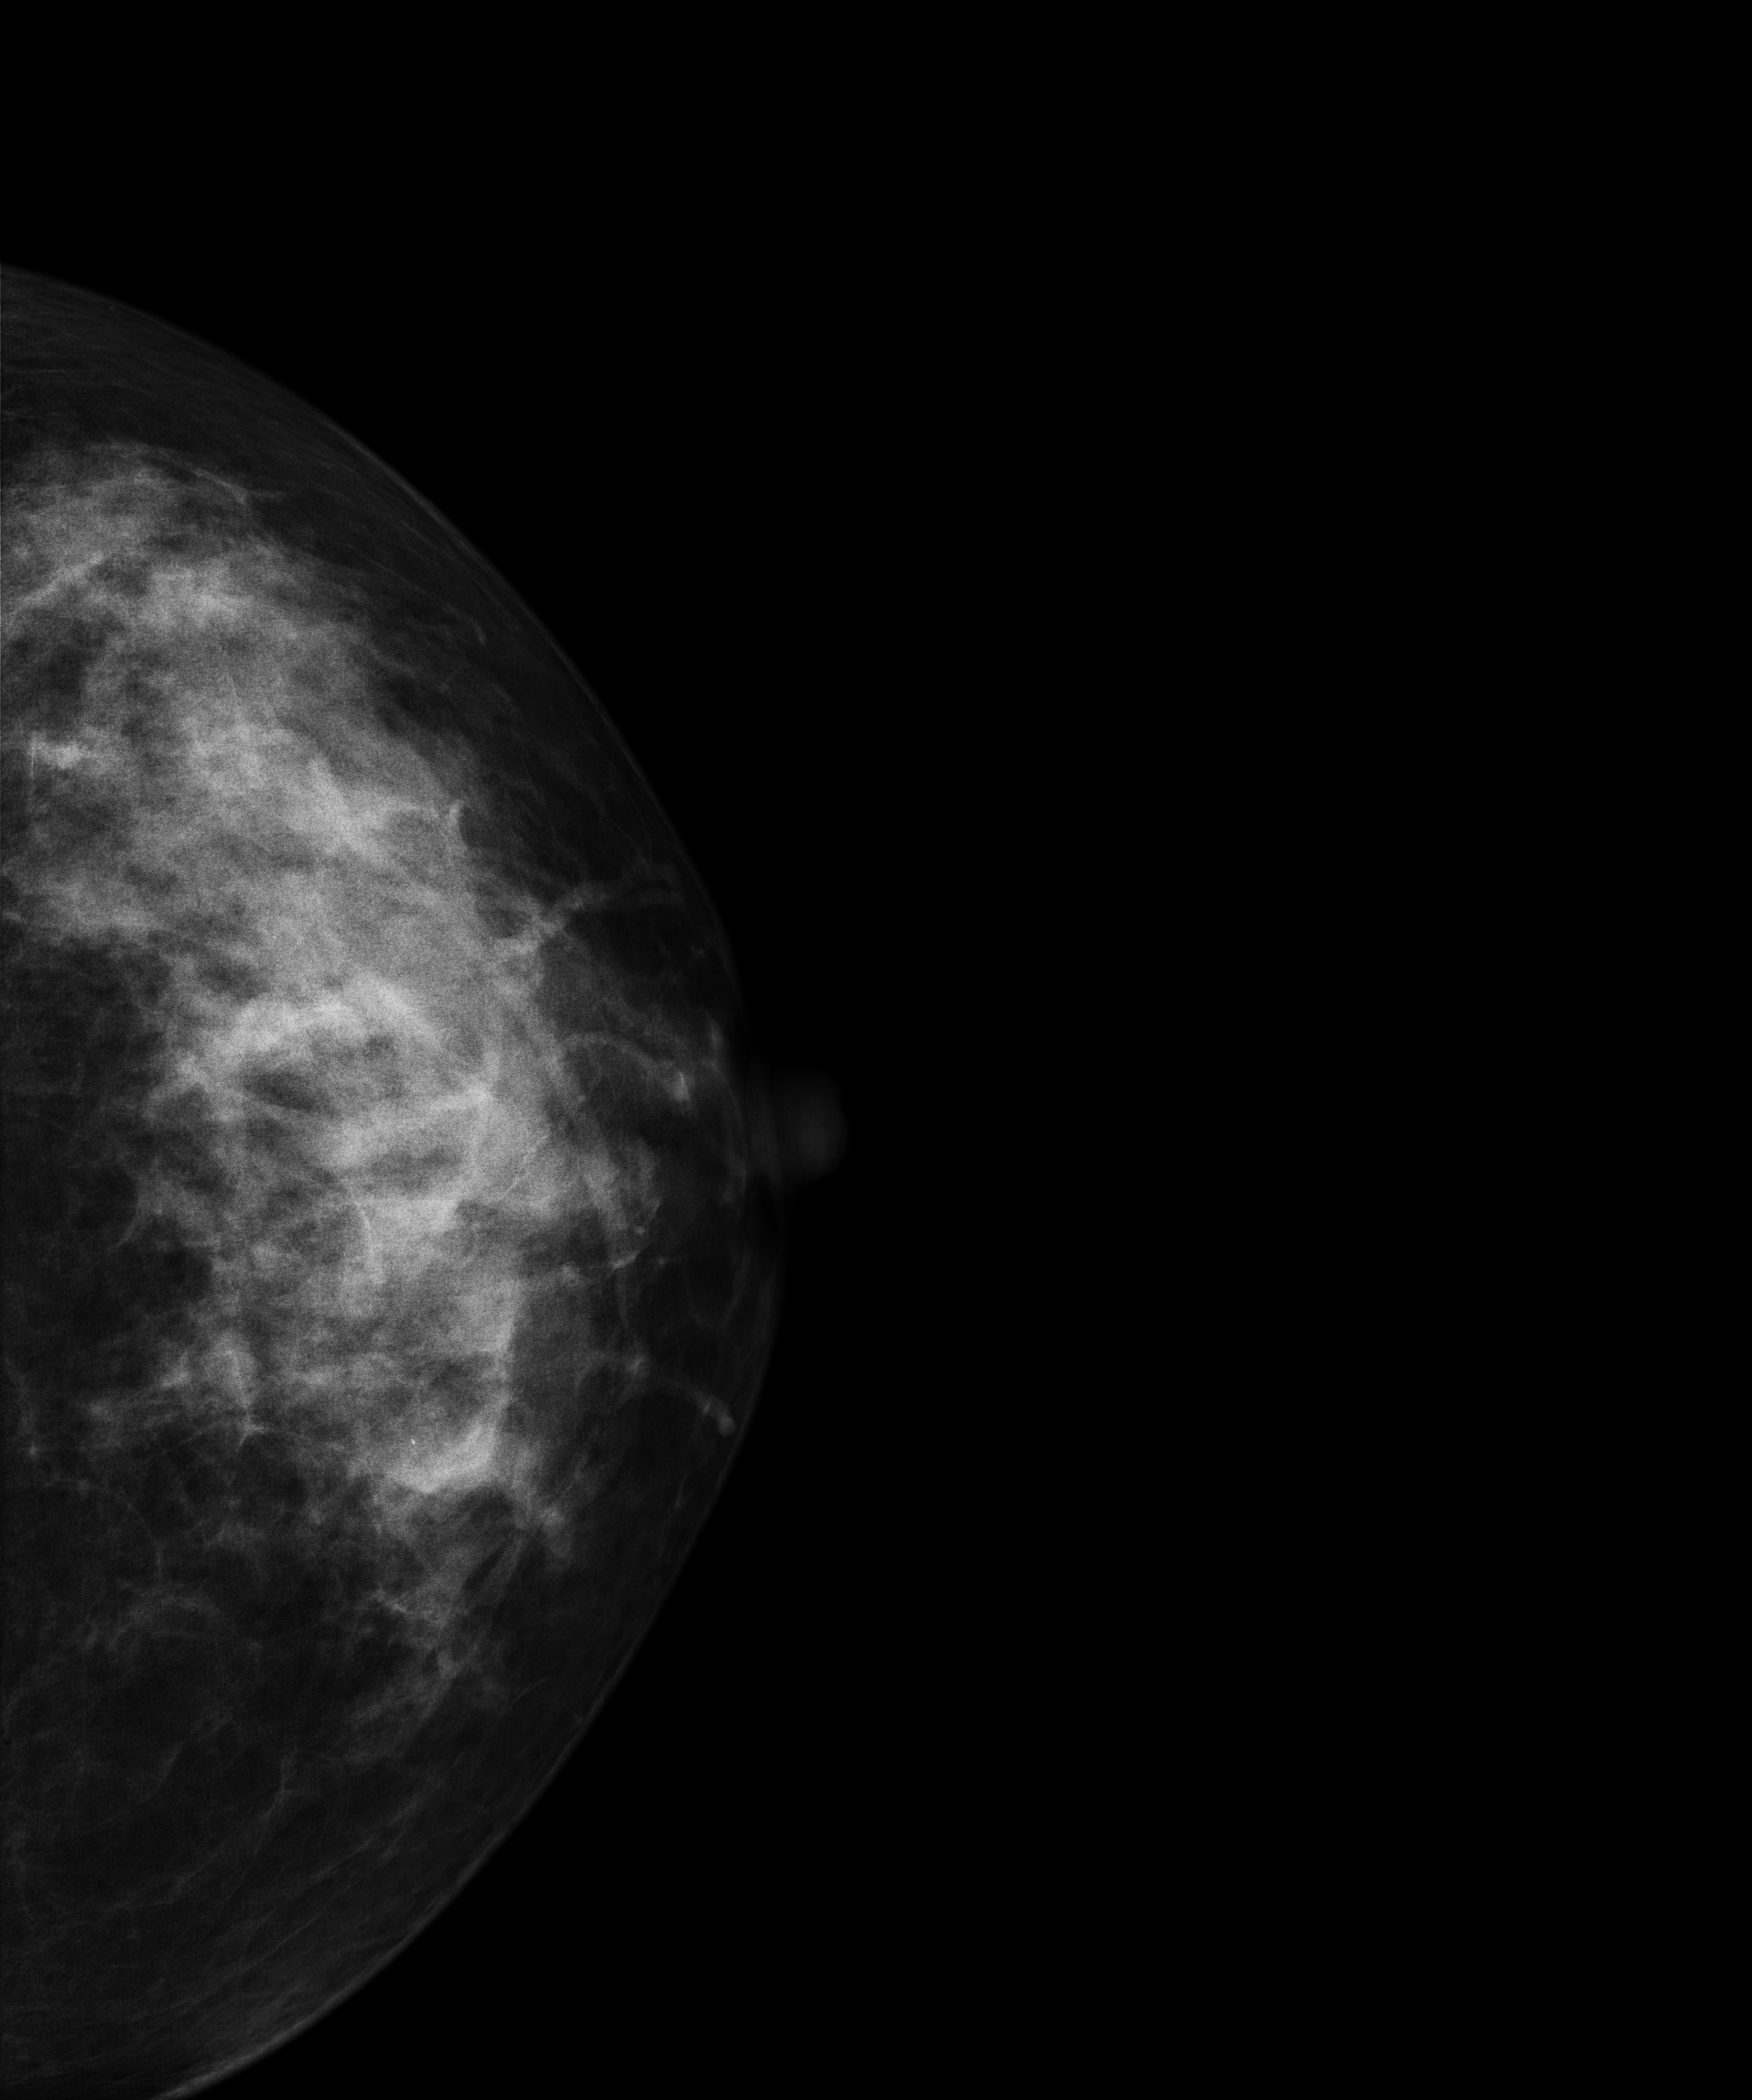
Mammogram, left breast, cranio-caudal view. Patient age 41.
Contralateral breast — no documented abnormality on this side.